Cranio-caudal mammogram of the right breast. Patient age 50.
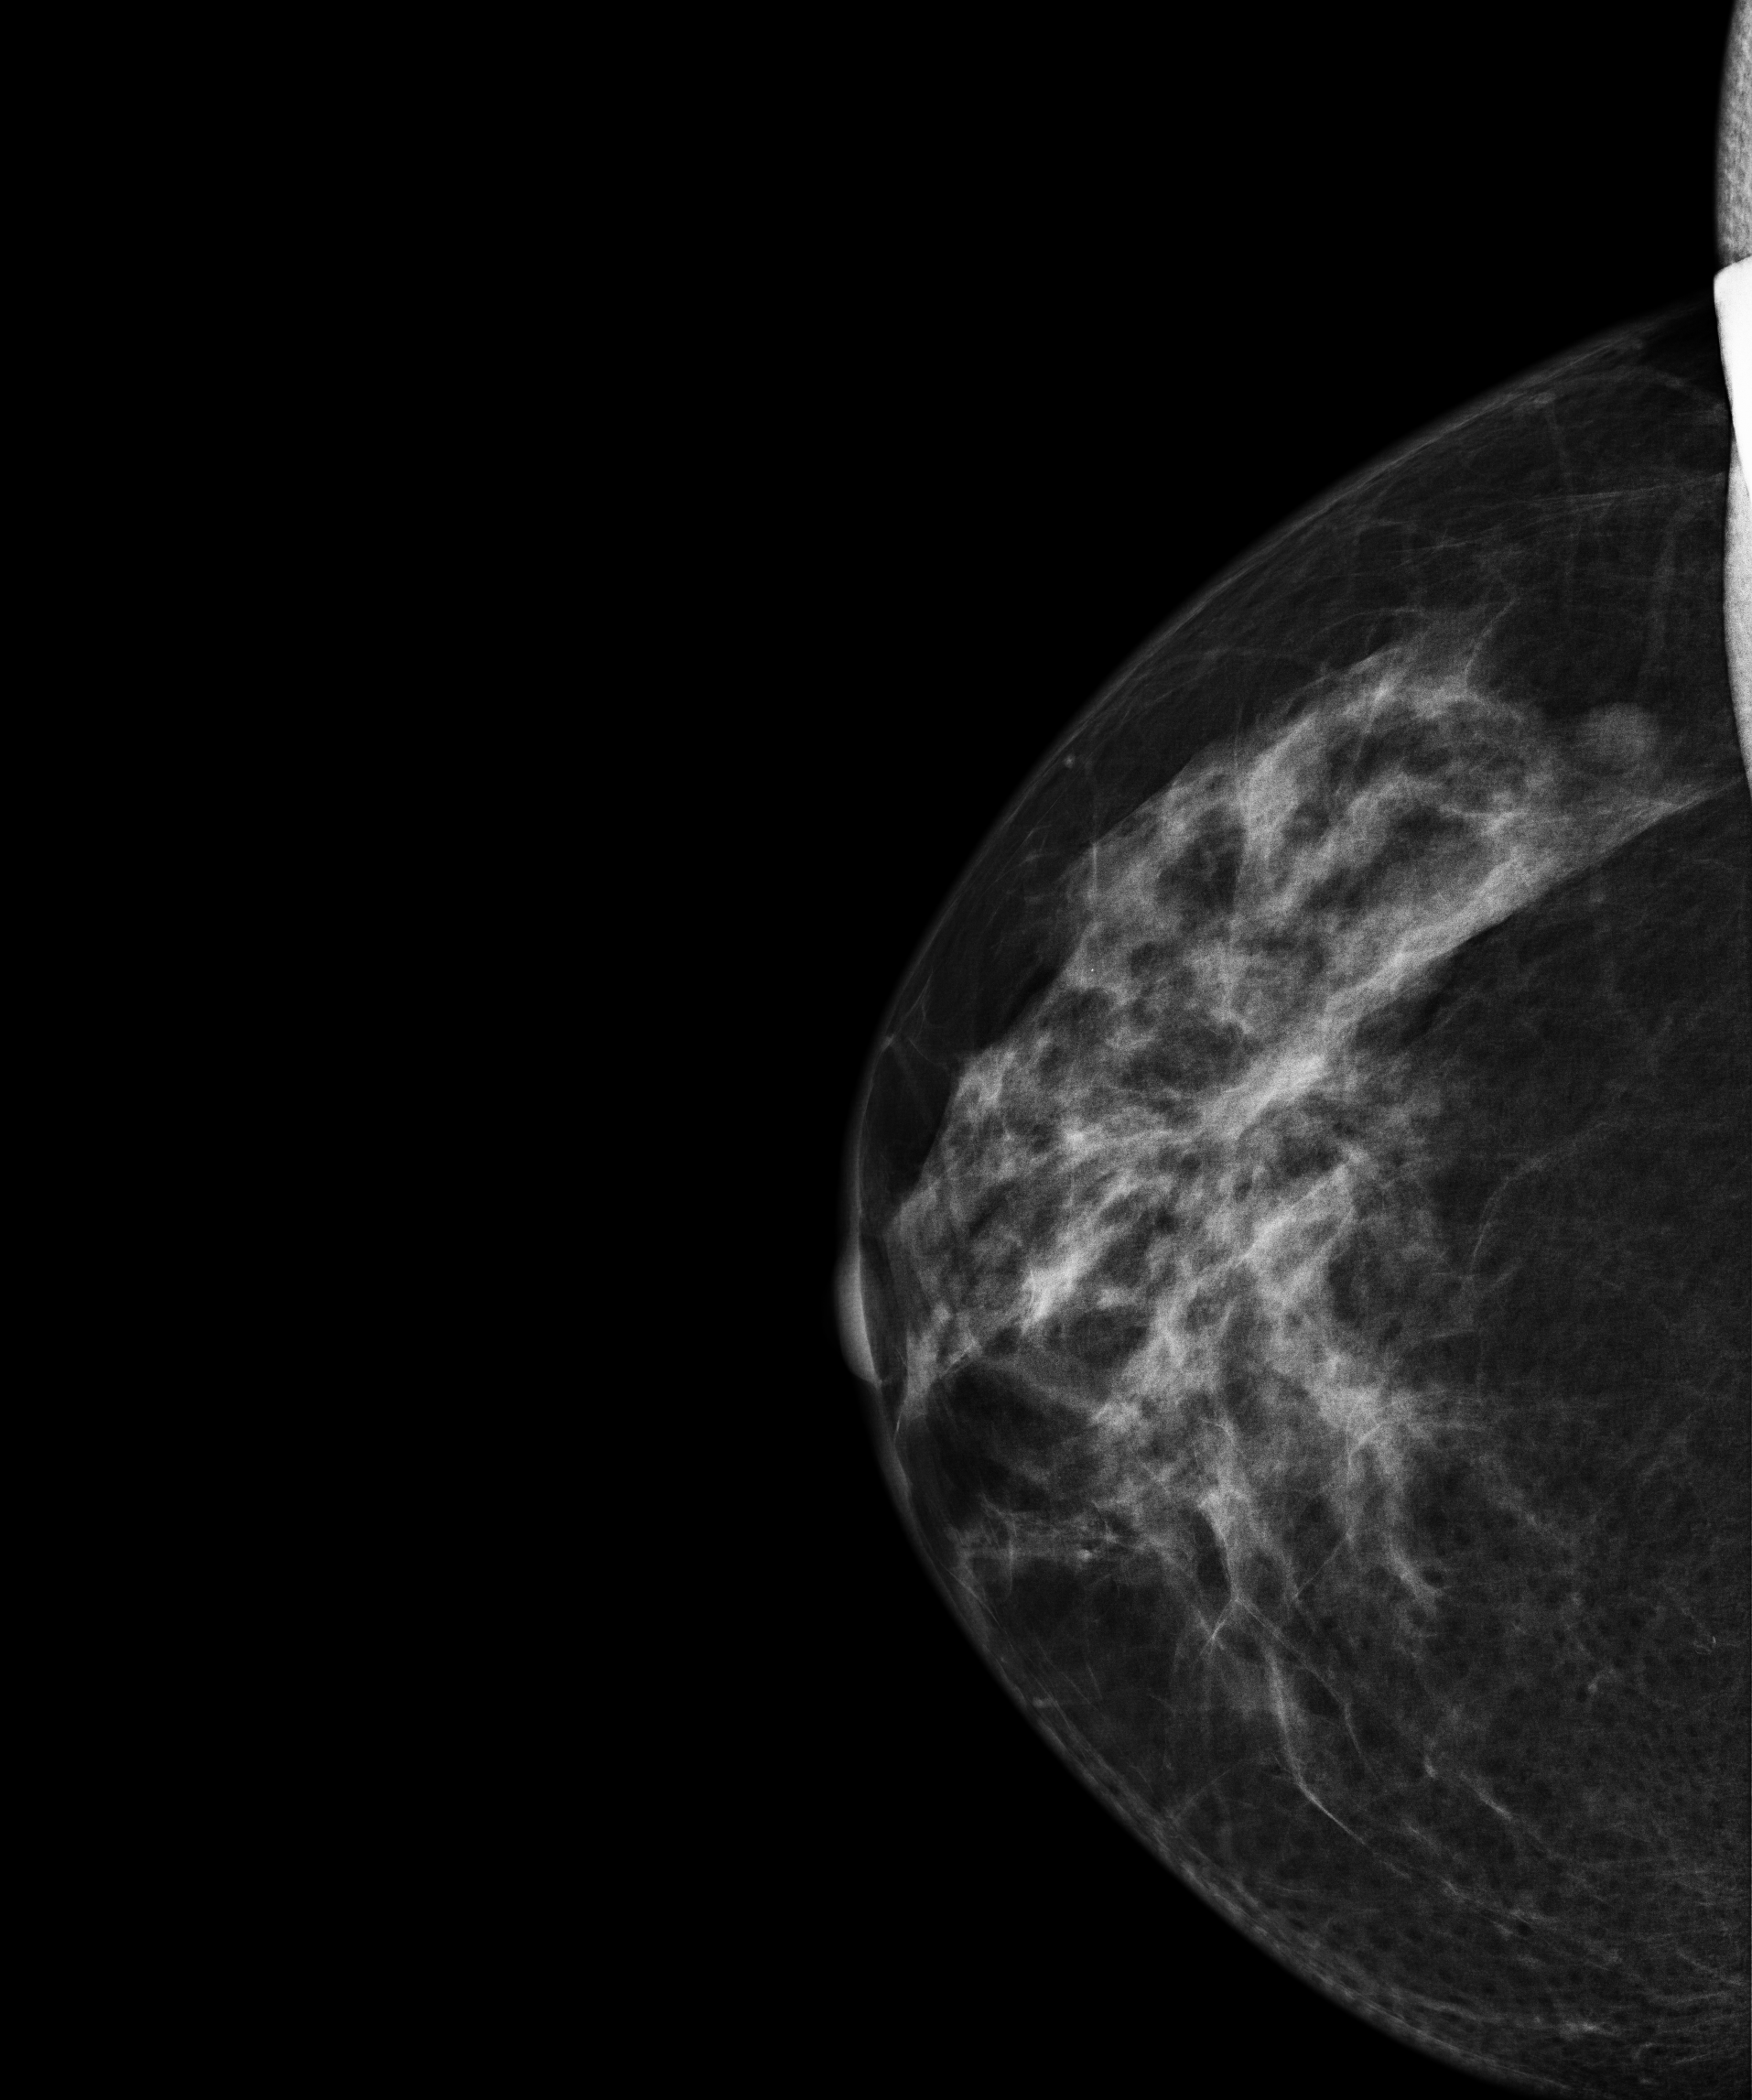
This breast has a mass and calcifications, biopsy-confirmed benign.